CC mammogram of the left breast. Patient age 42.
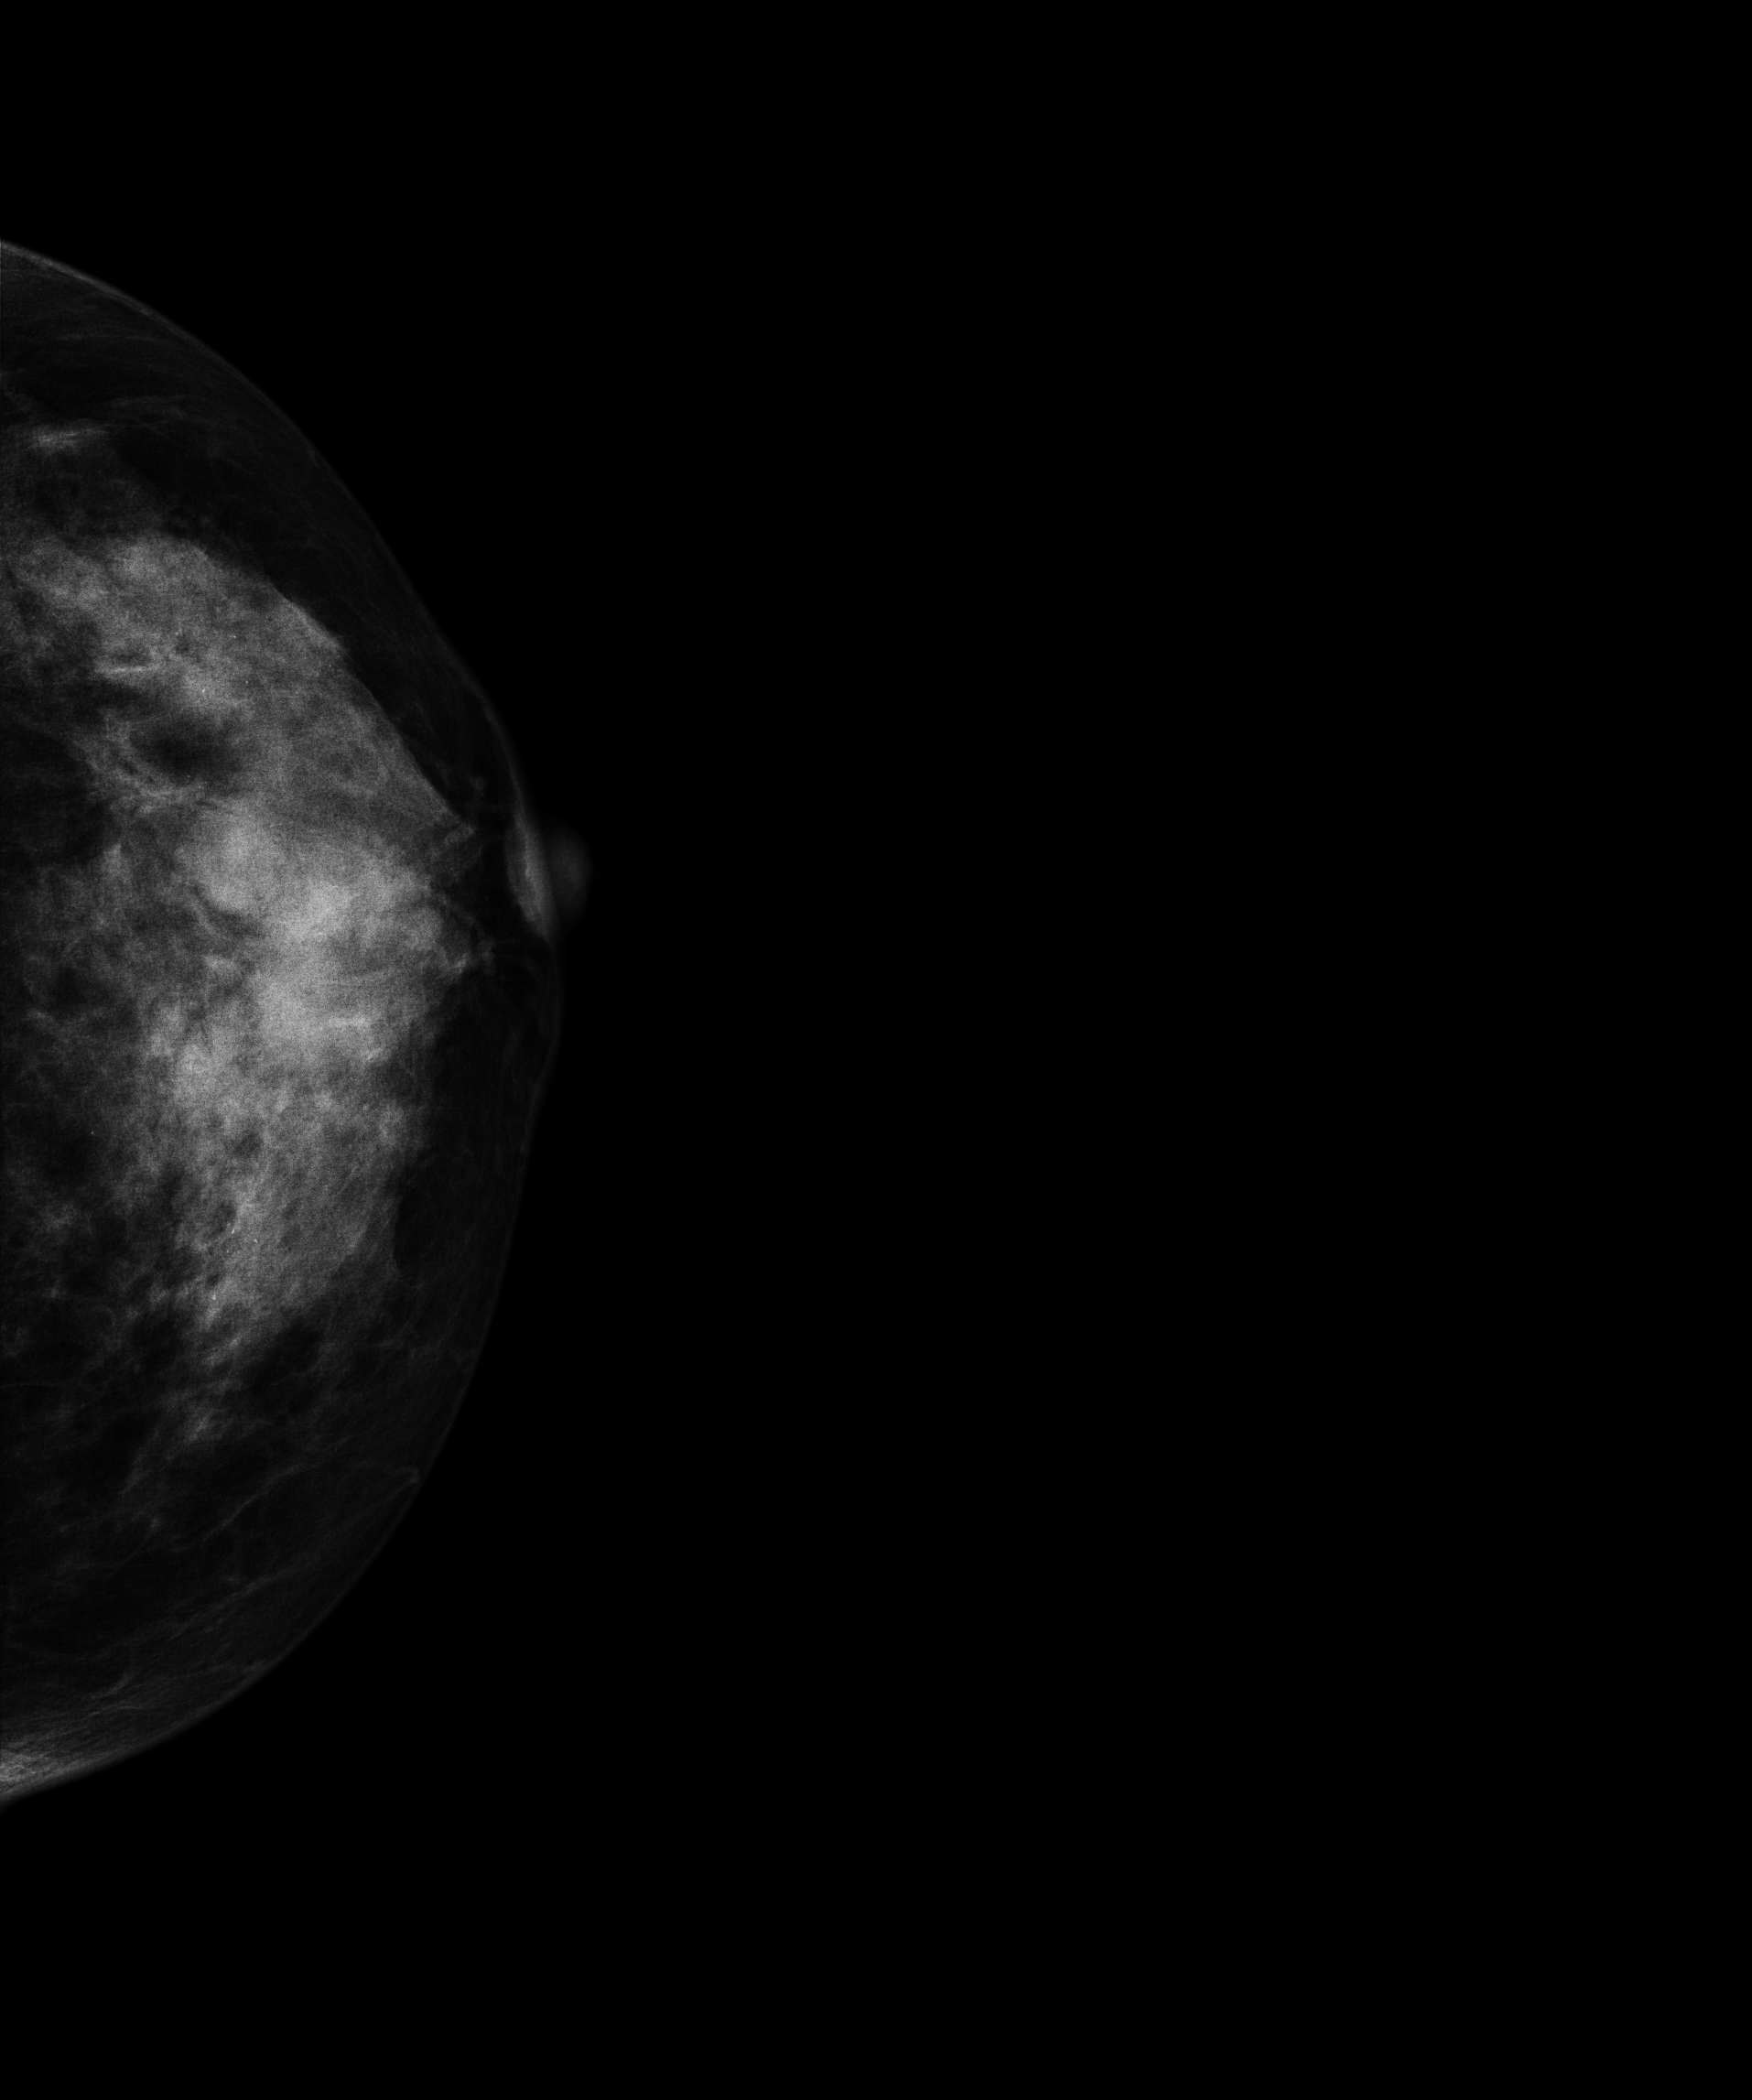
Contralateral breast — no documented abnormality on this side.